Mammogram, right breast, MLO view. 52-year-old patient.
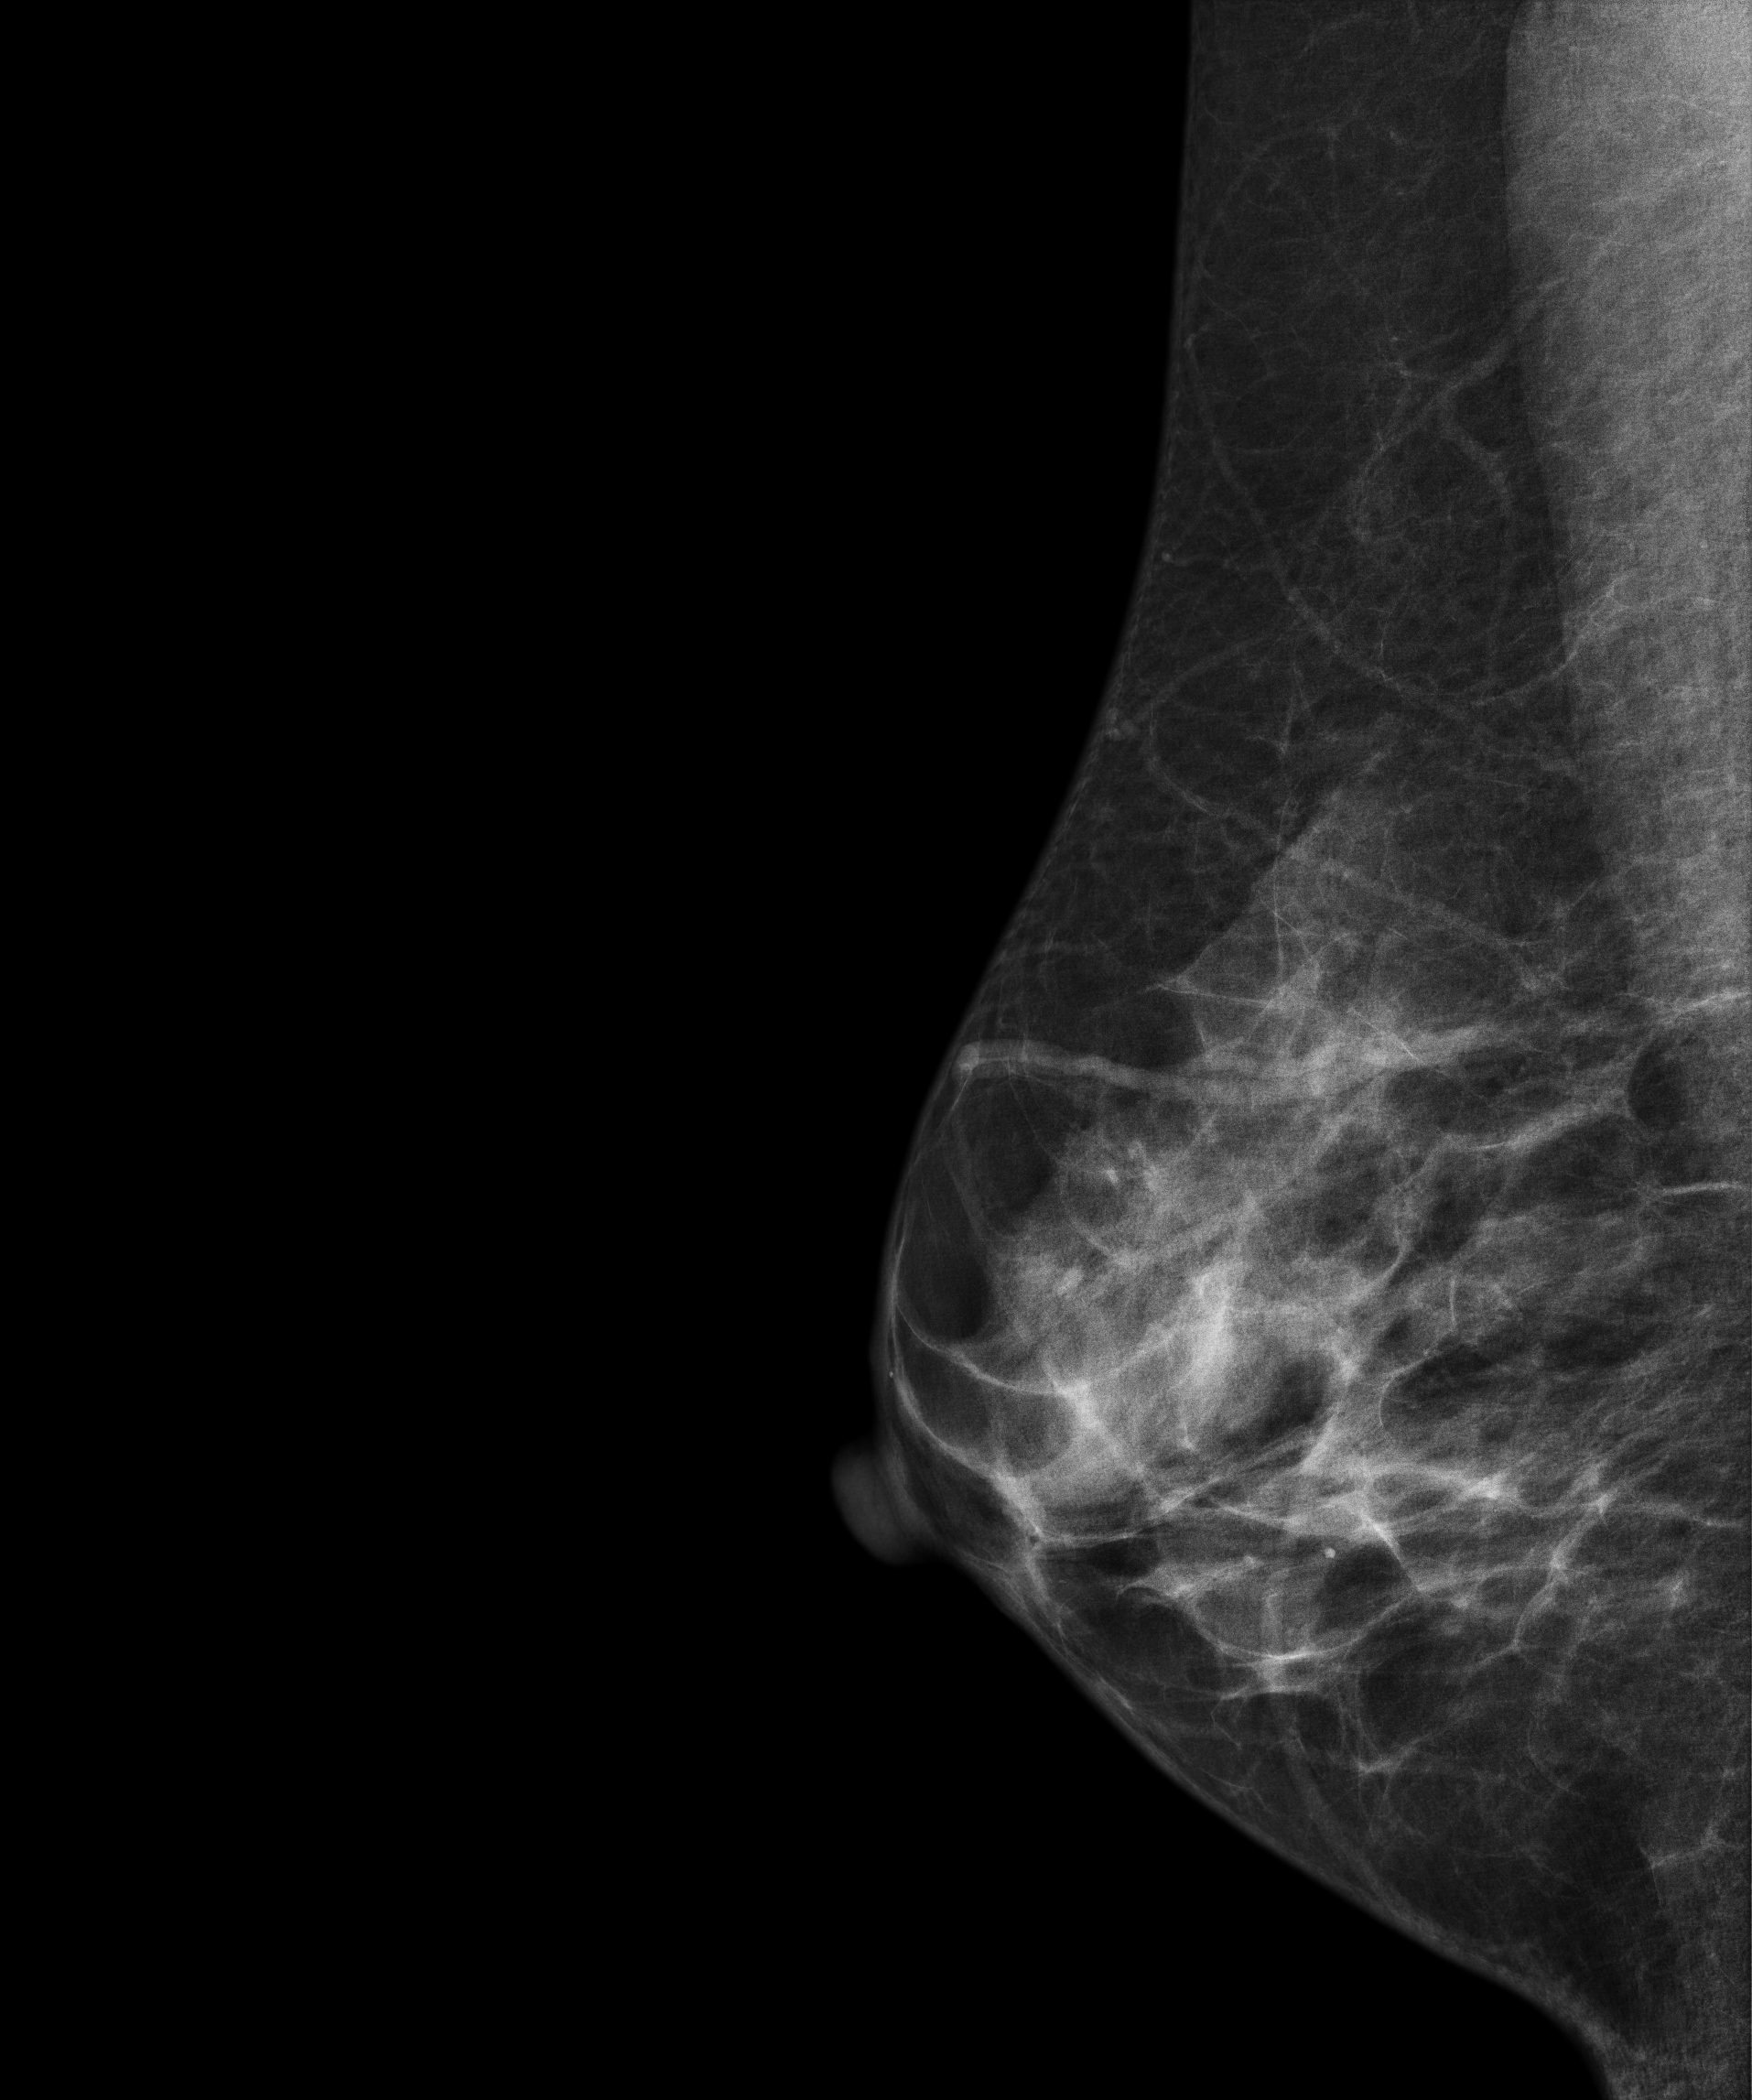
Contralateral breast — no documented abnormality on this side.